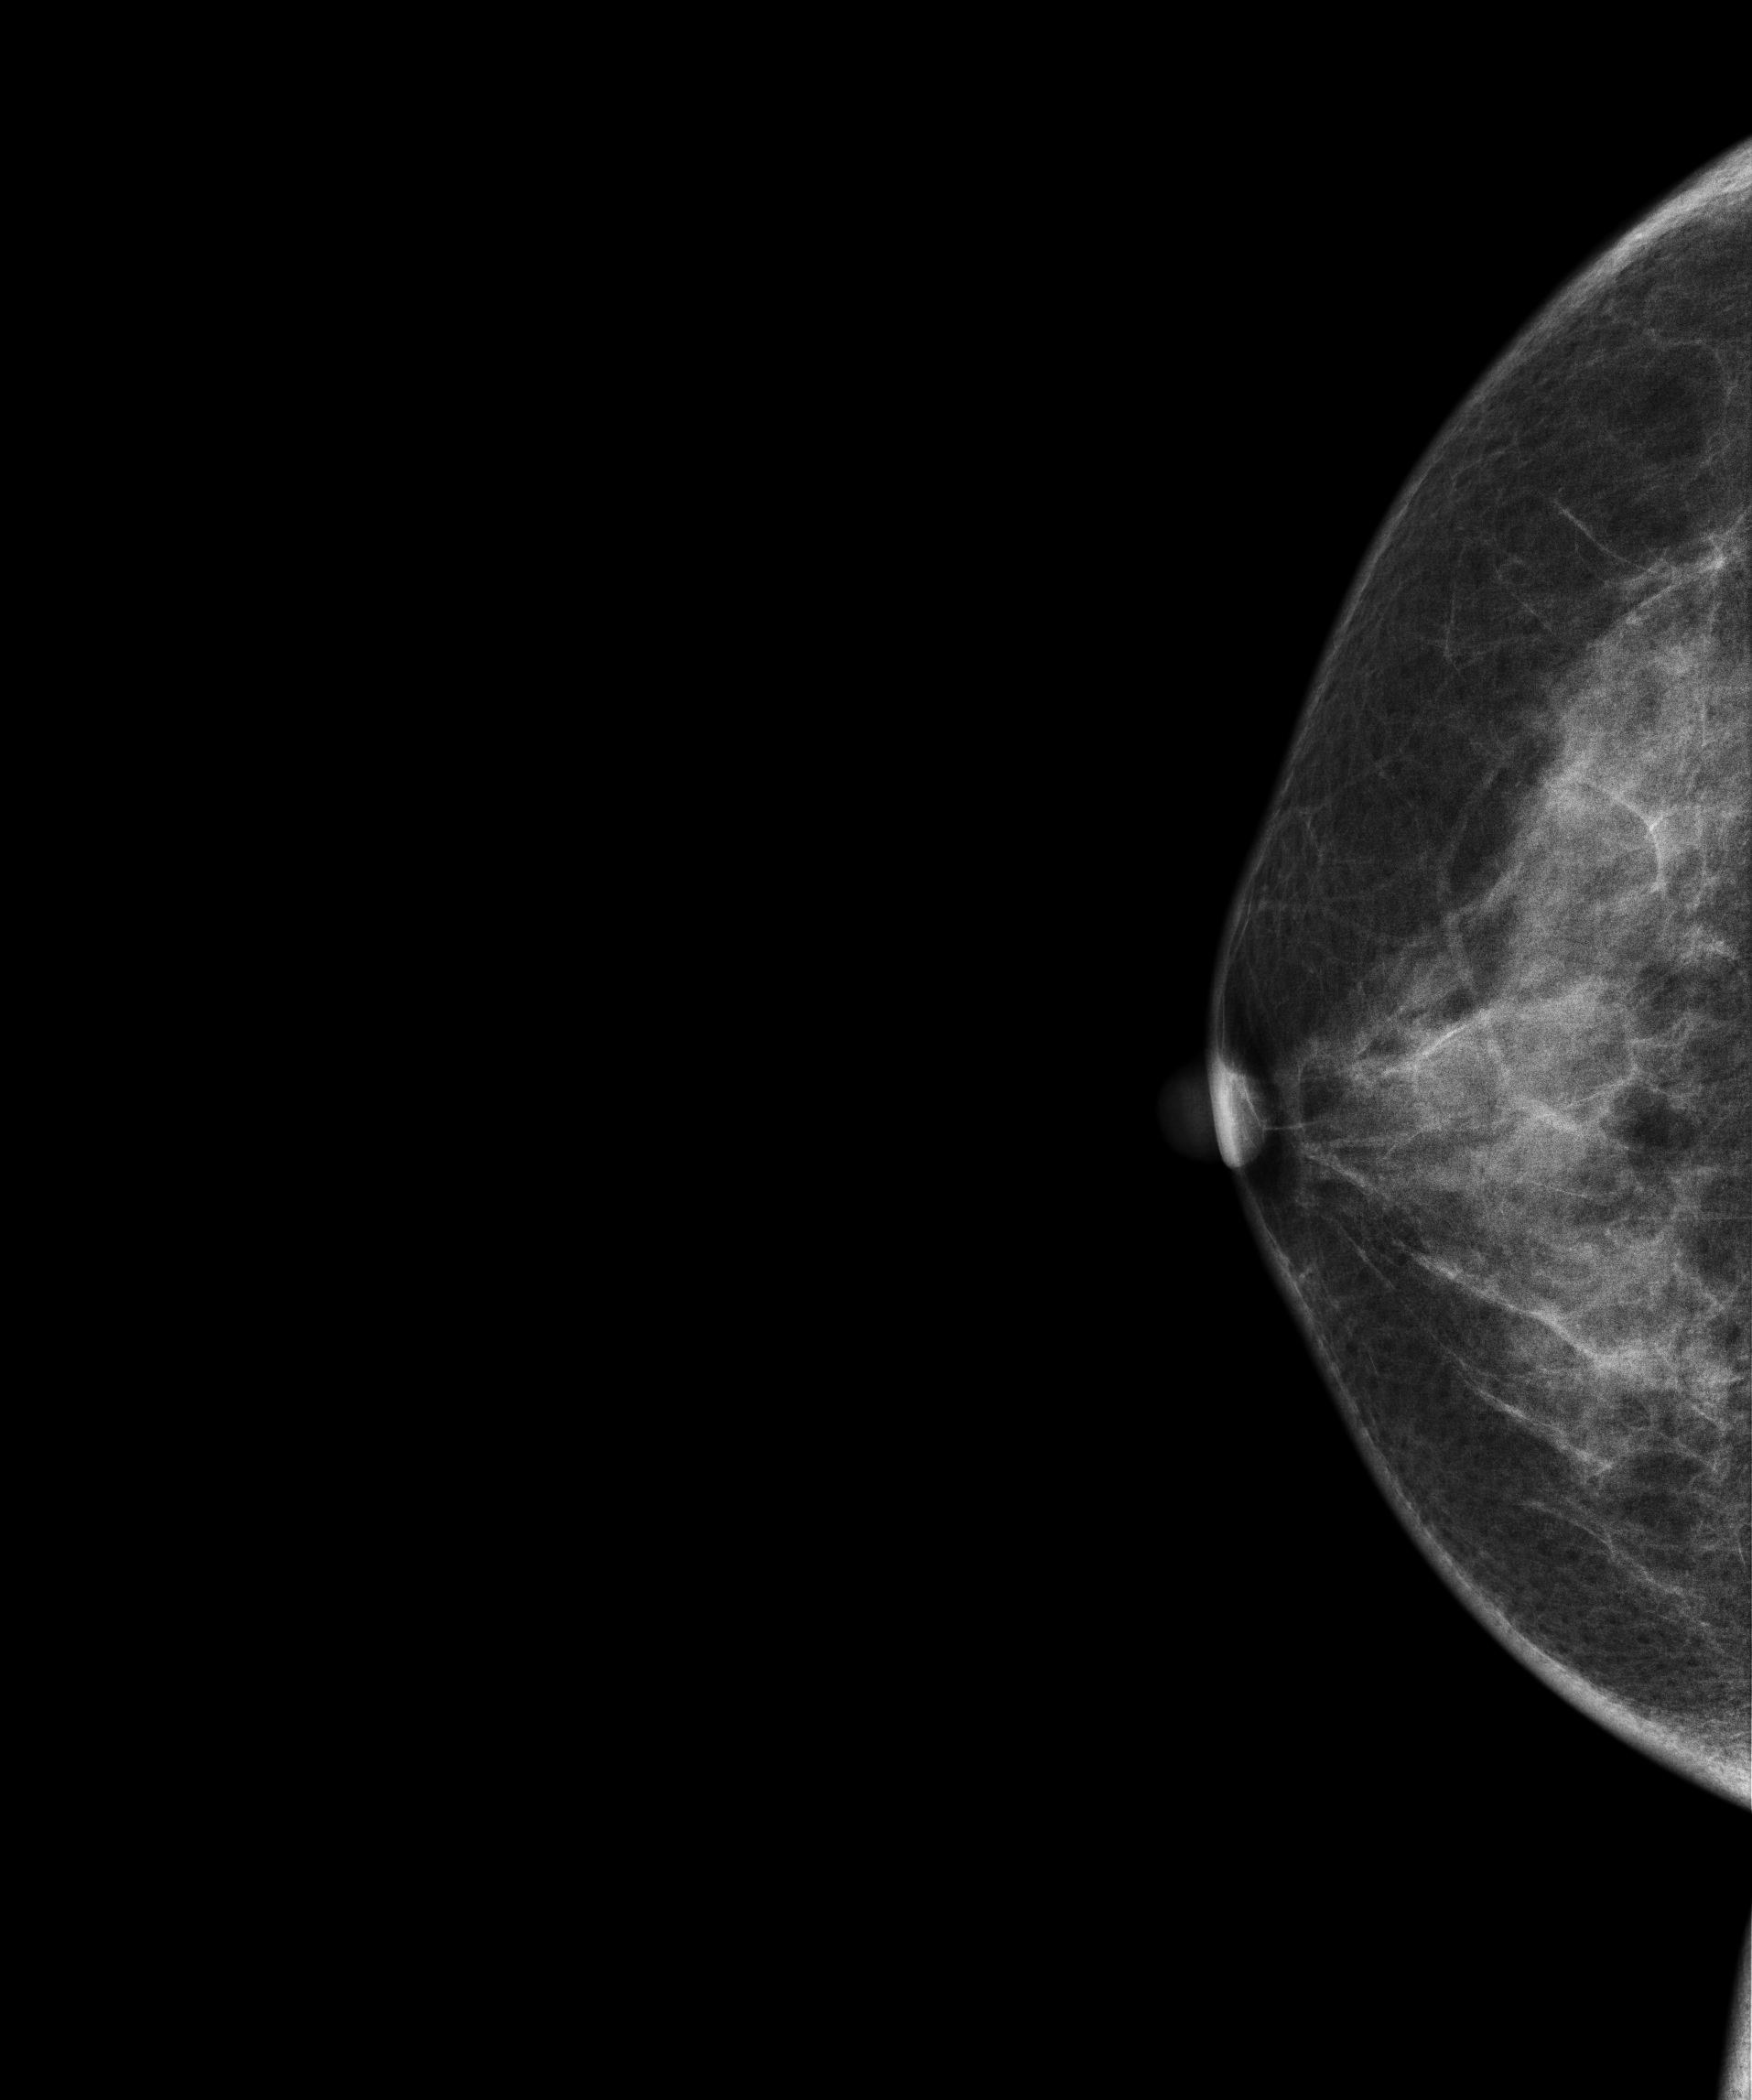
Right-breast mammogram, cranio-caudal. 51 y/o patient.
Contralateral breast — no documented abnormality on this side.